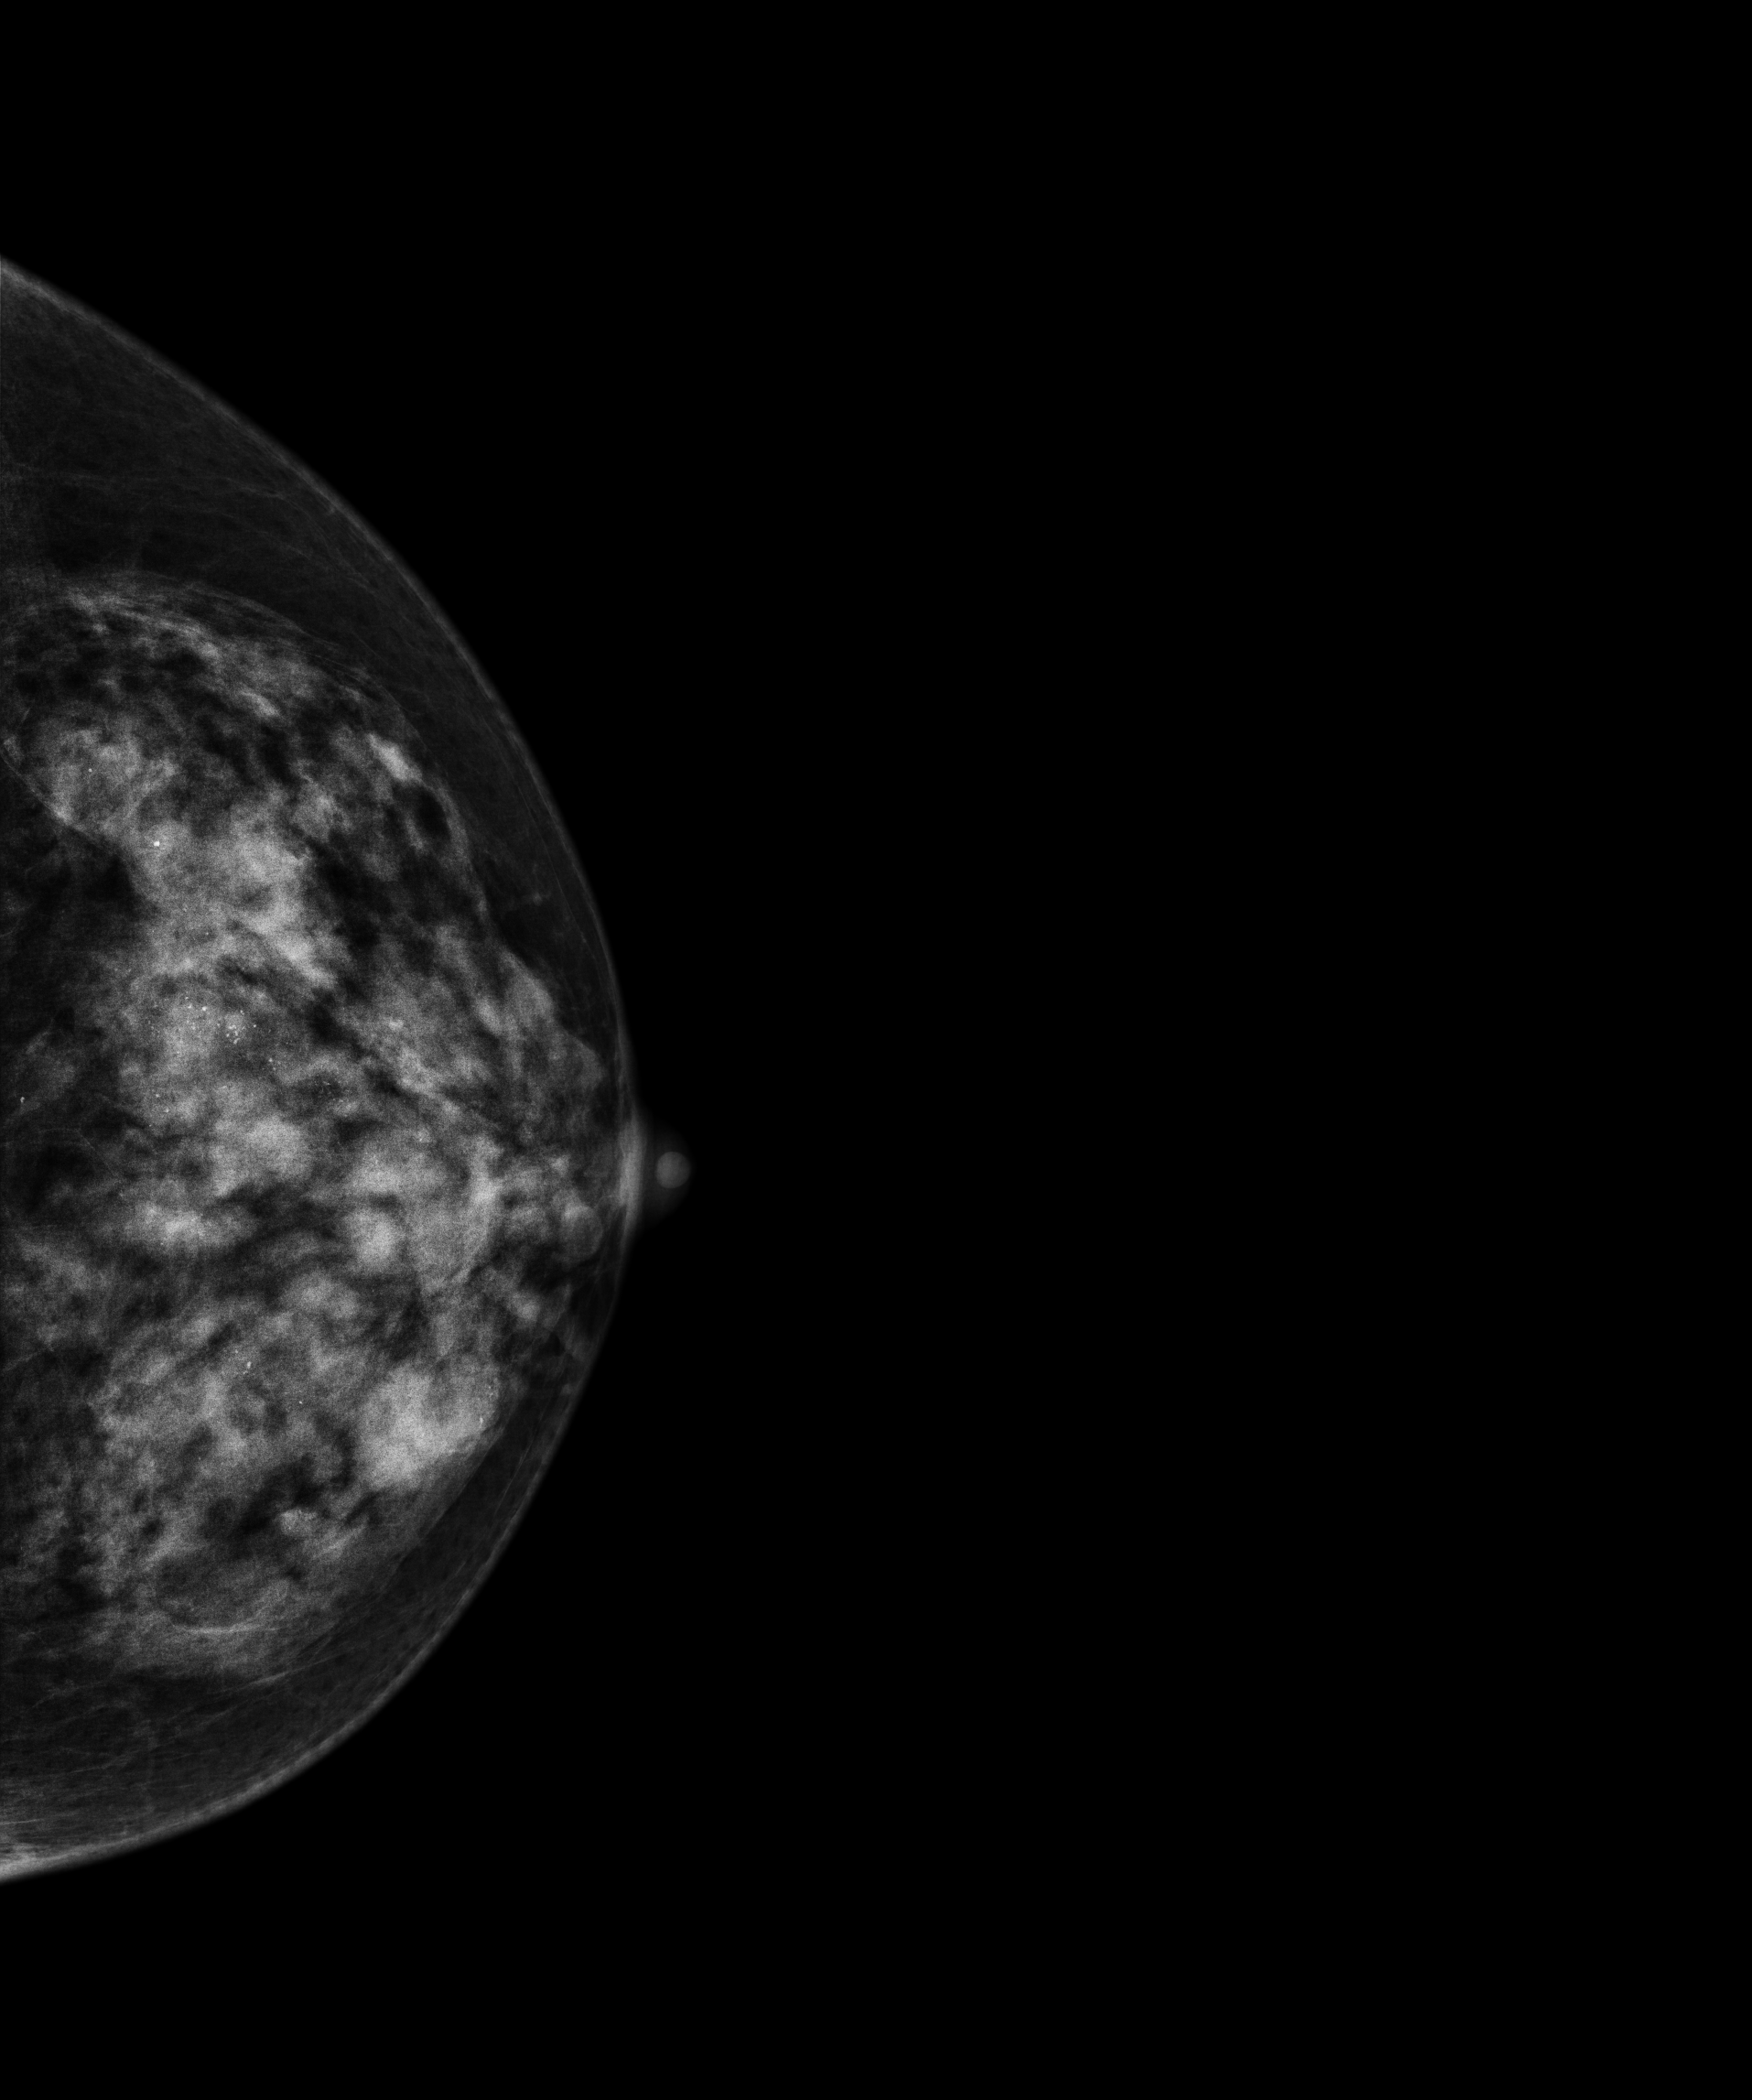
Left-breast mammogram, cranio-caudal. Patient age 56.
This breast has calcifications, biopsy-proven malignant.